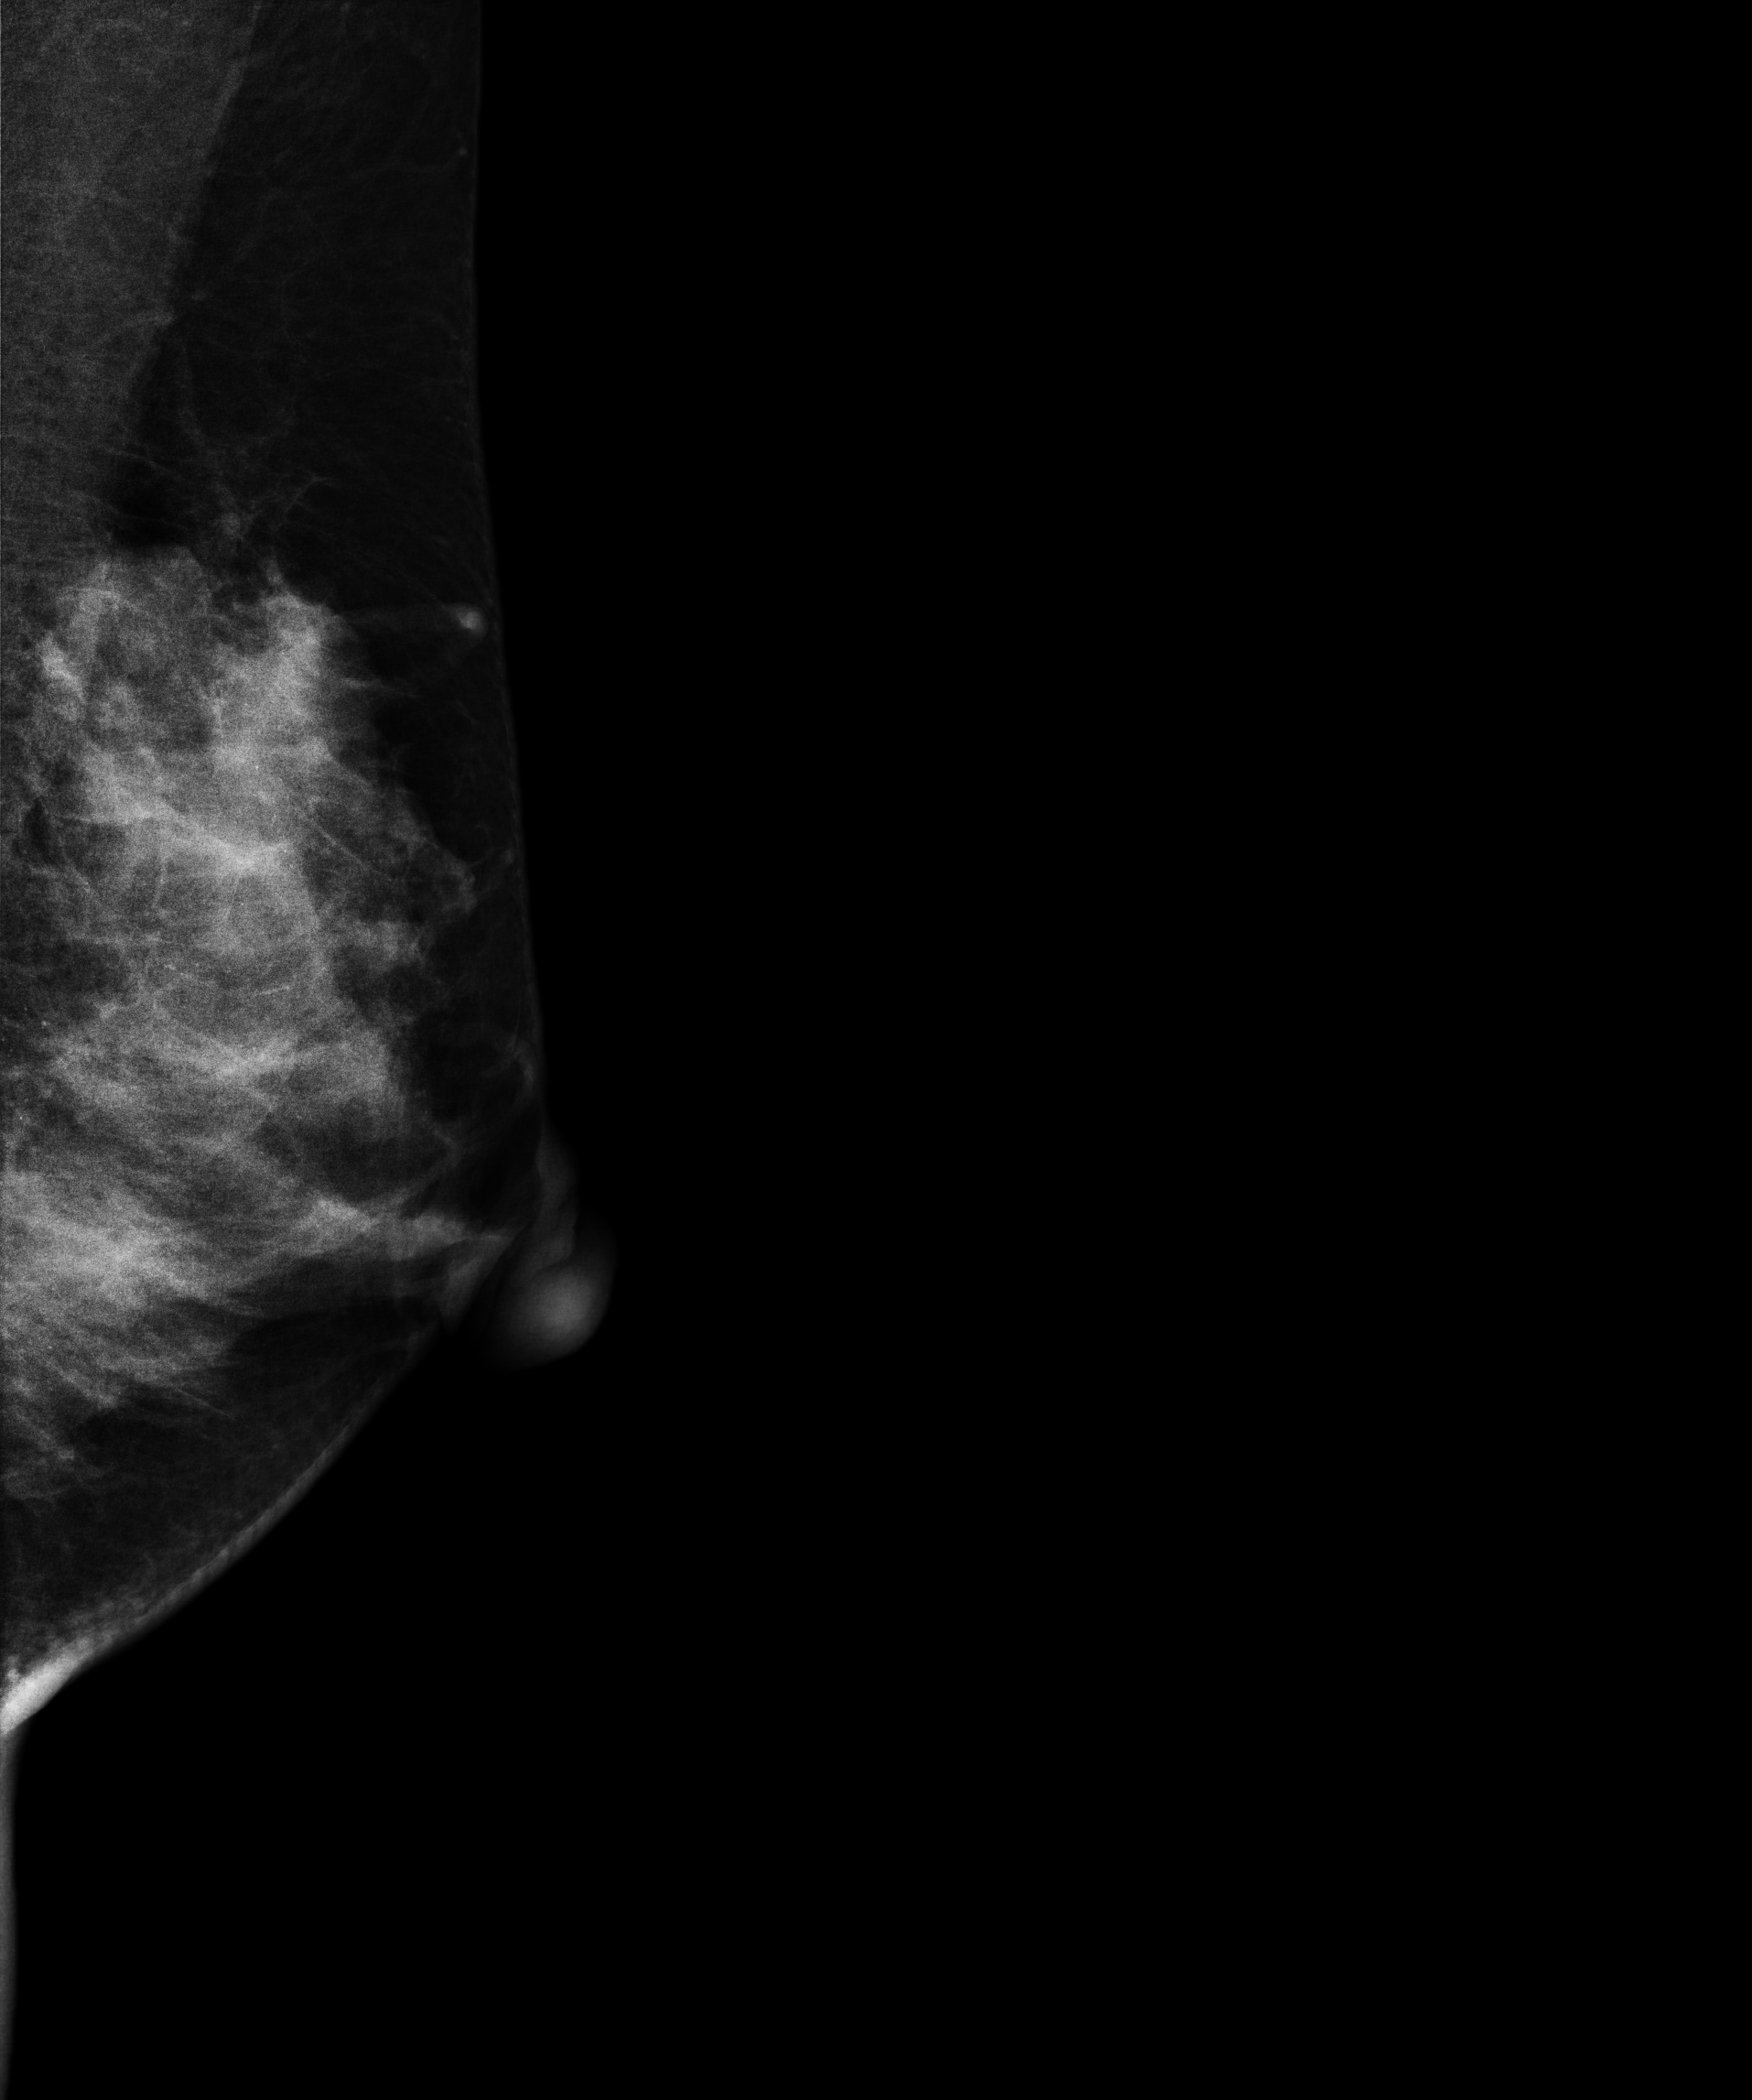
MLO mammogram of the left breast. 37 y/o patient.
This breast has a mass, biopsy-proven malignant.